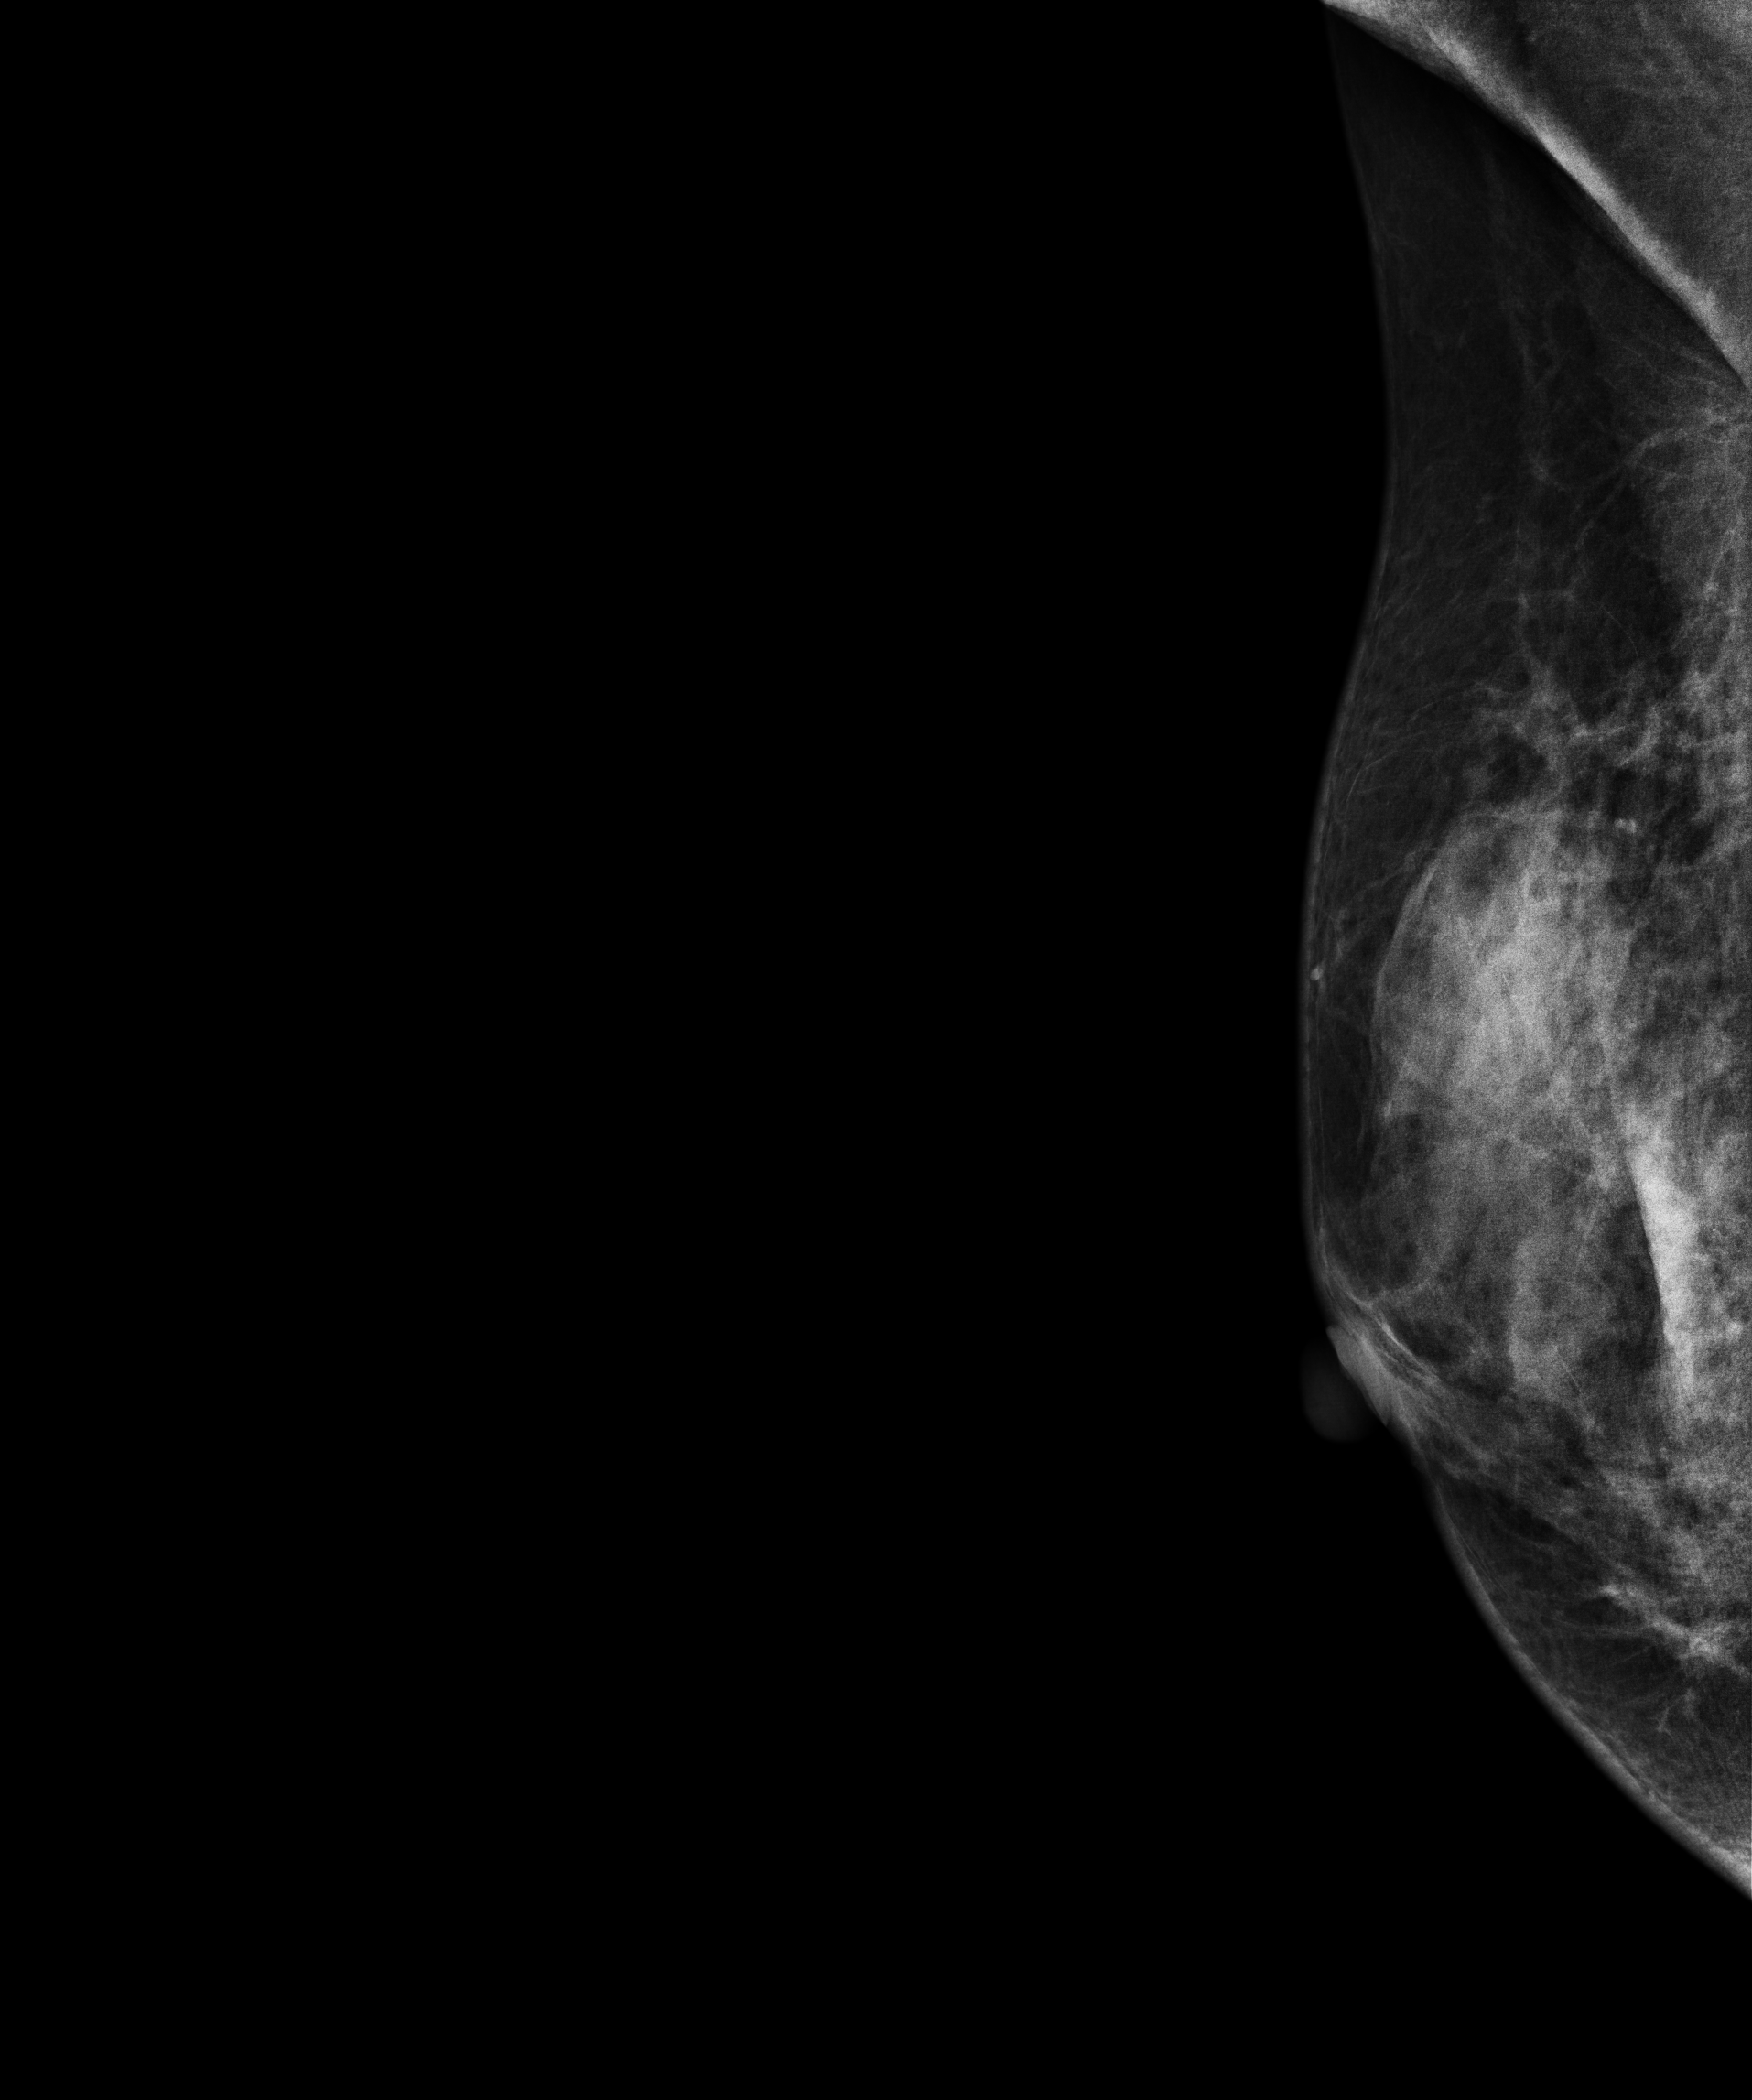
Digital mammography. Right breast, medio-lateral oblique projection. 41 y/o patient.
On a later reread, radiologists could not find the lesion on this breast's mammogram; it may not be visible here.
This breast has a mass, histologically confirmed malignant. Molecular subtype: luminal B.